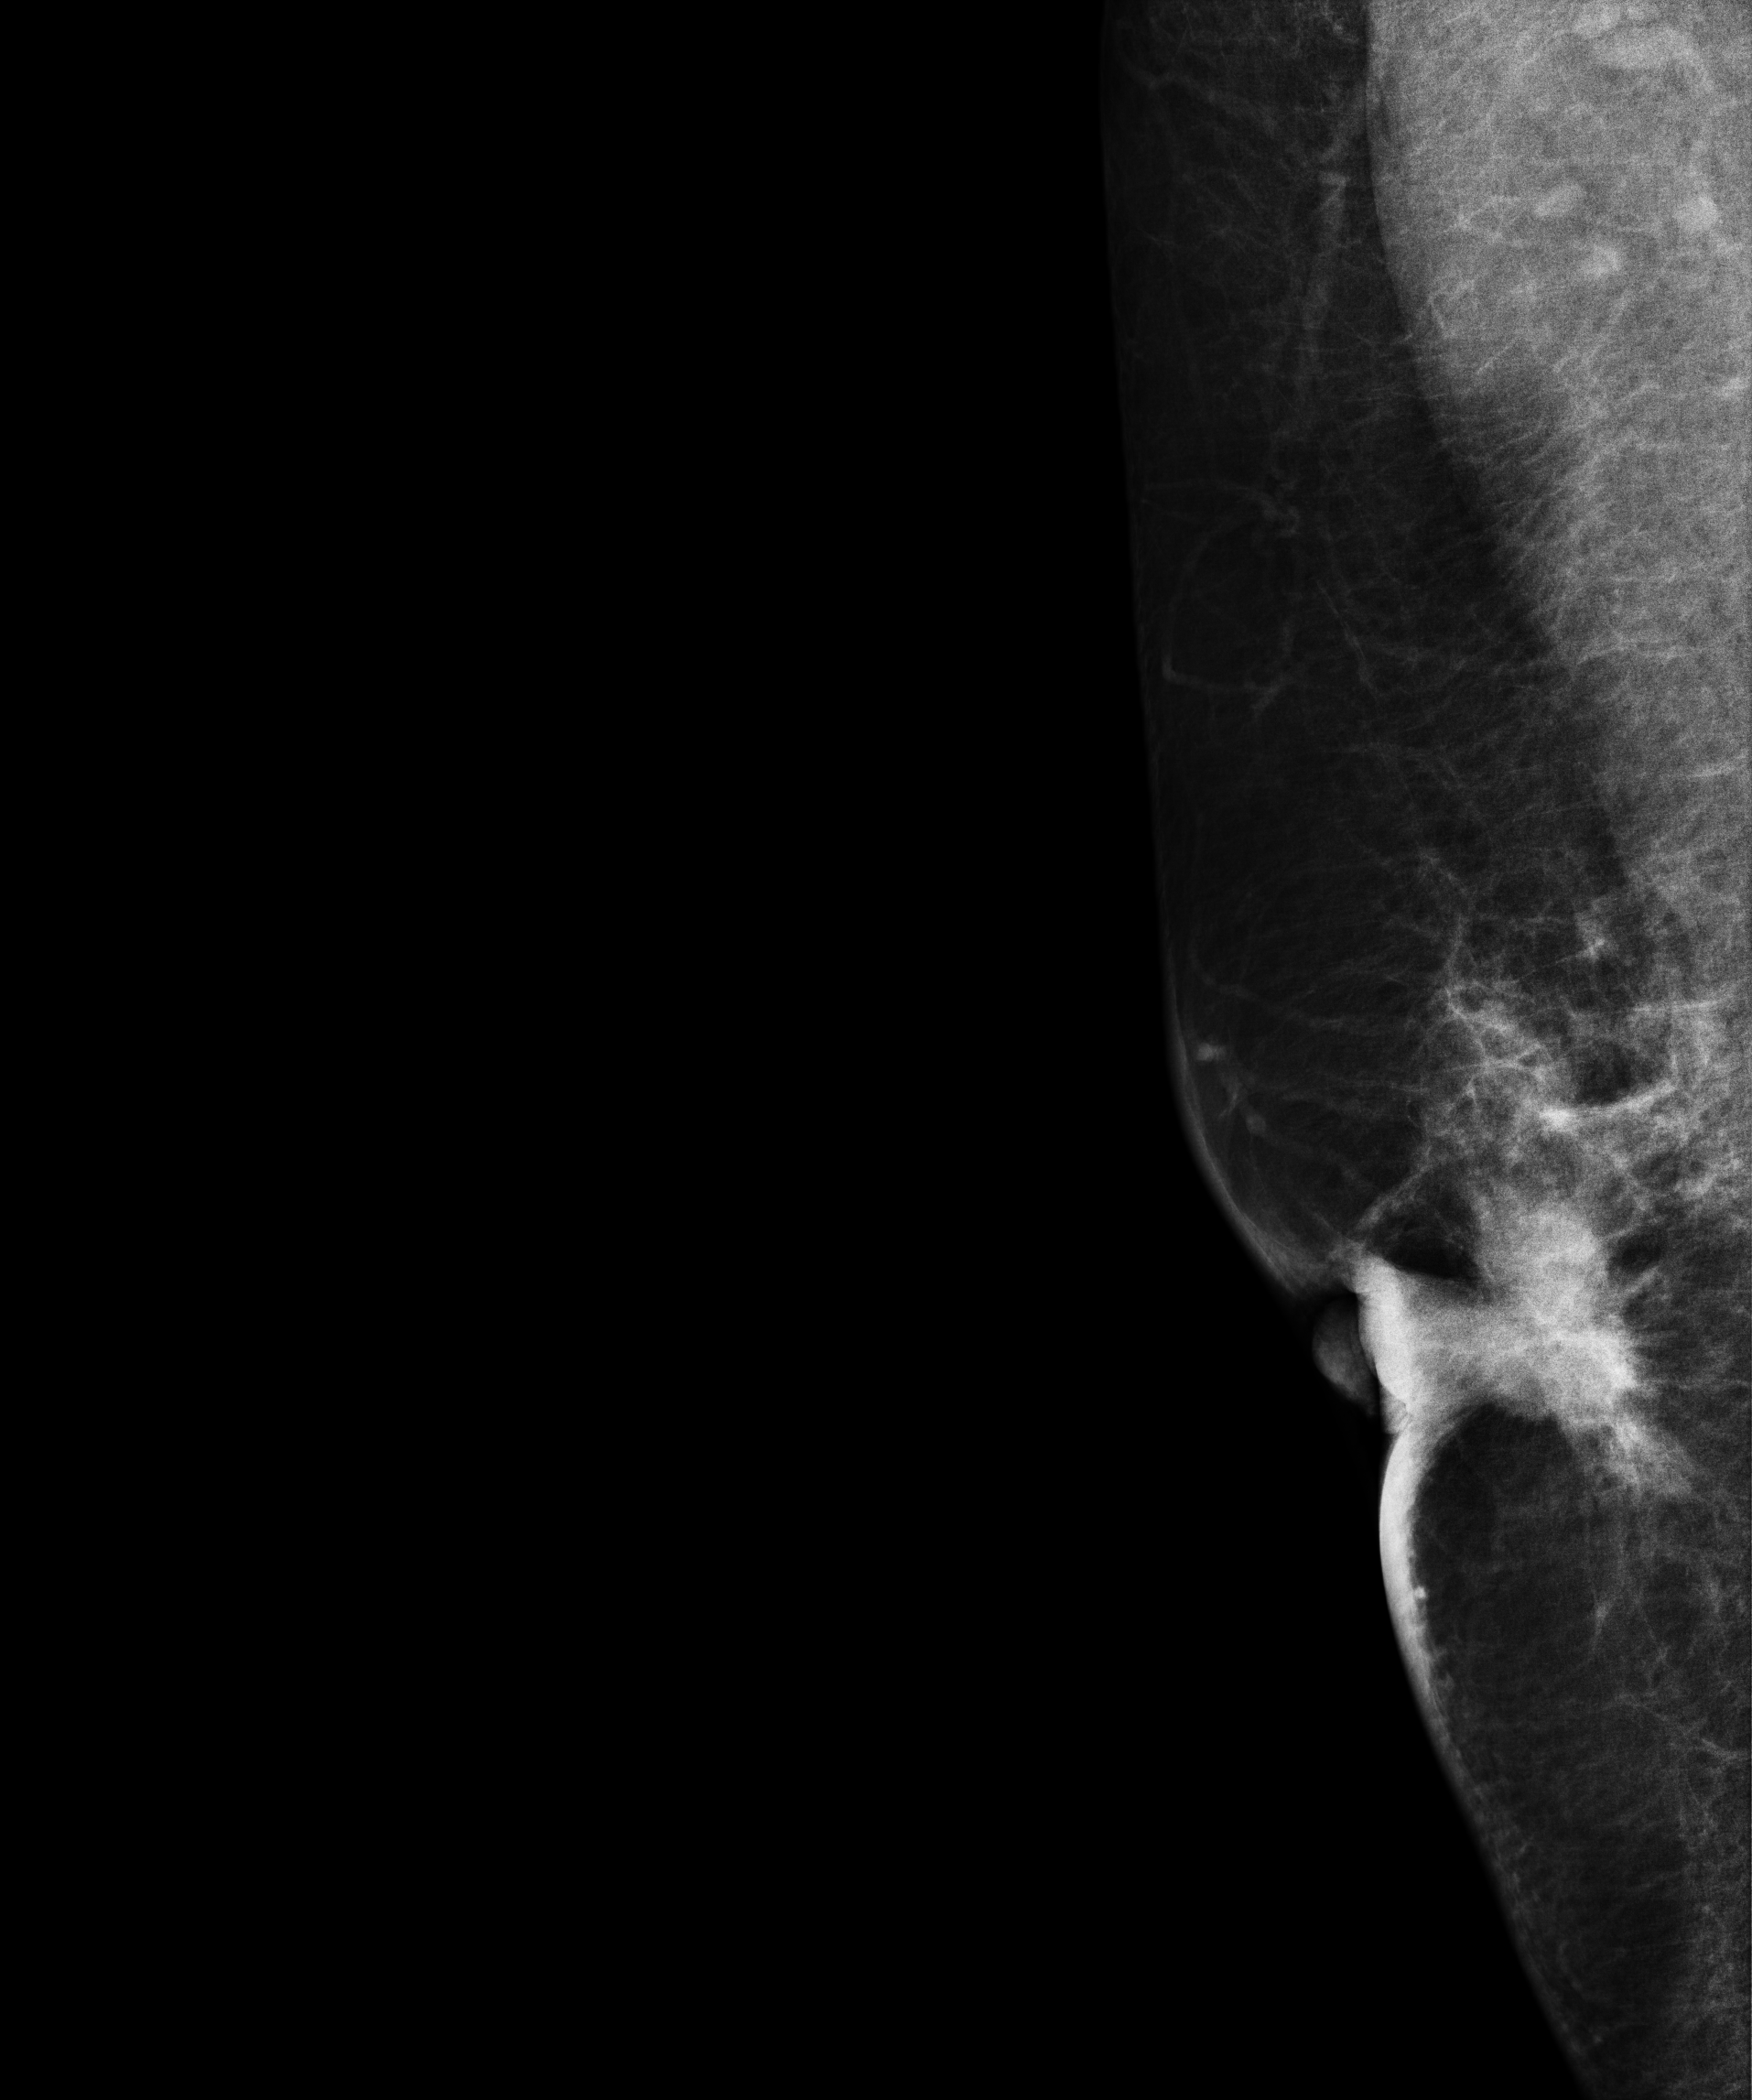
Digital mammography. Right breast, medio-lateral oblique projection. Patient age 47.
This breast has a mass, biopsy-proven malignant.